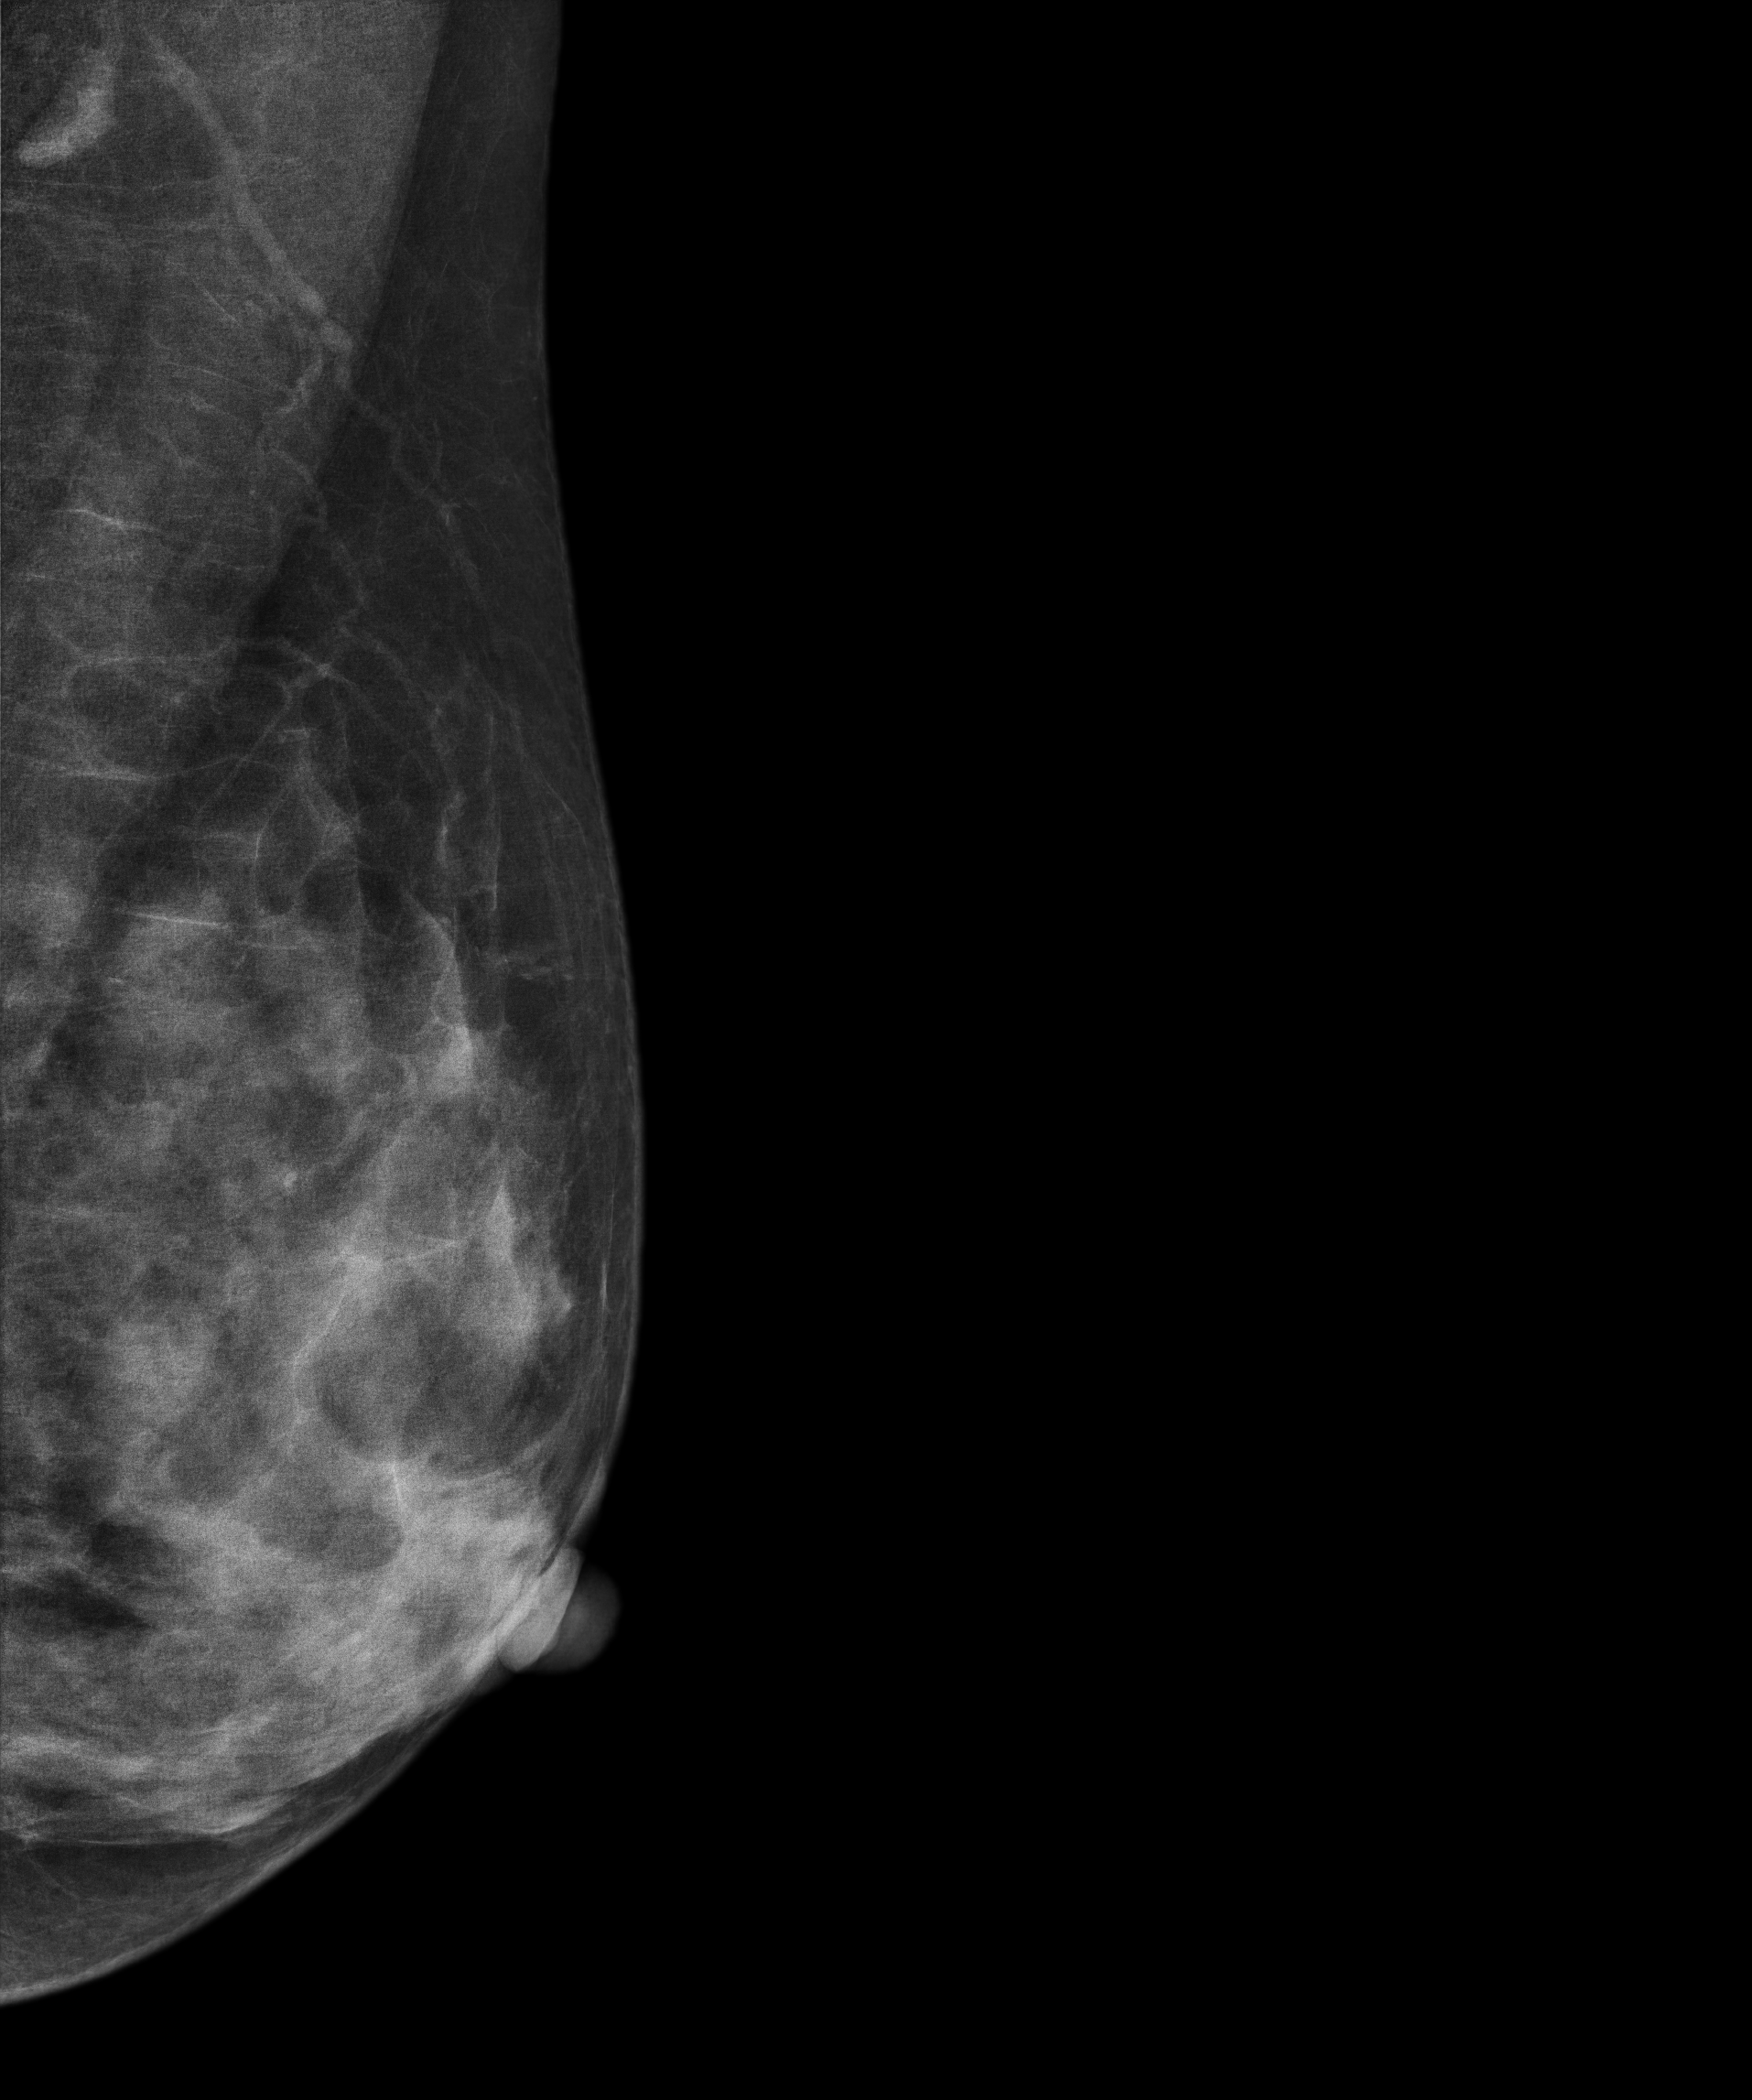
Left-breast mammogram, MLO. 42 y/o patient.
Contralateral breast — no documented abnormality on this side.